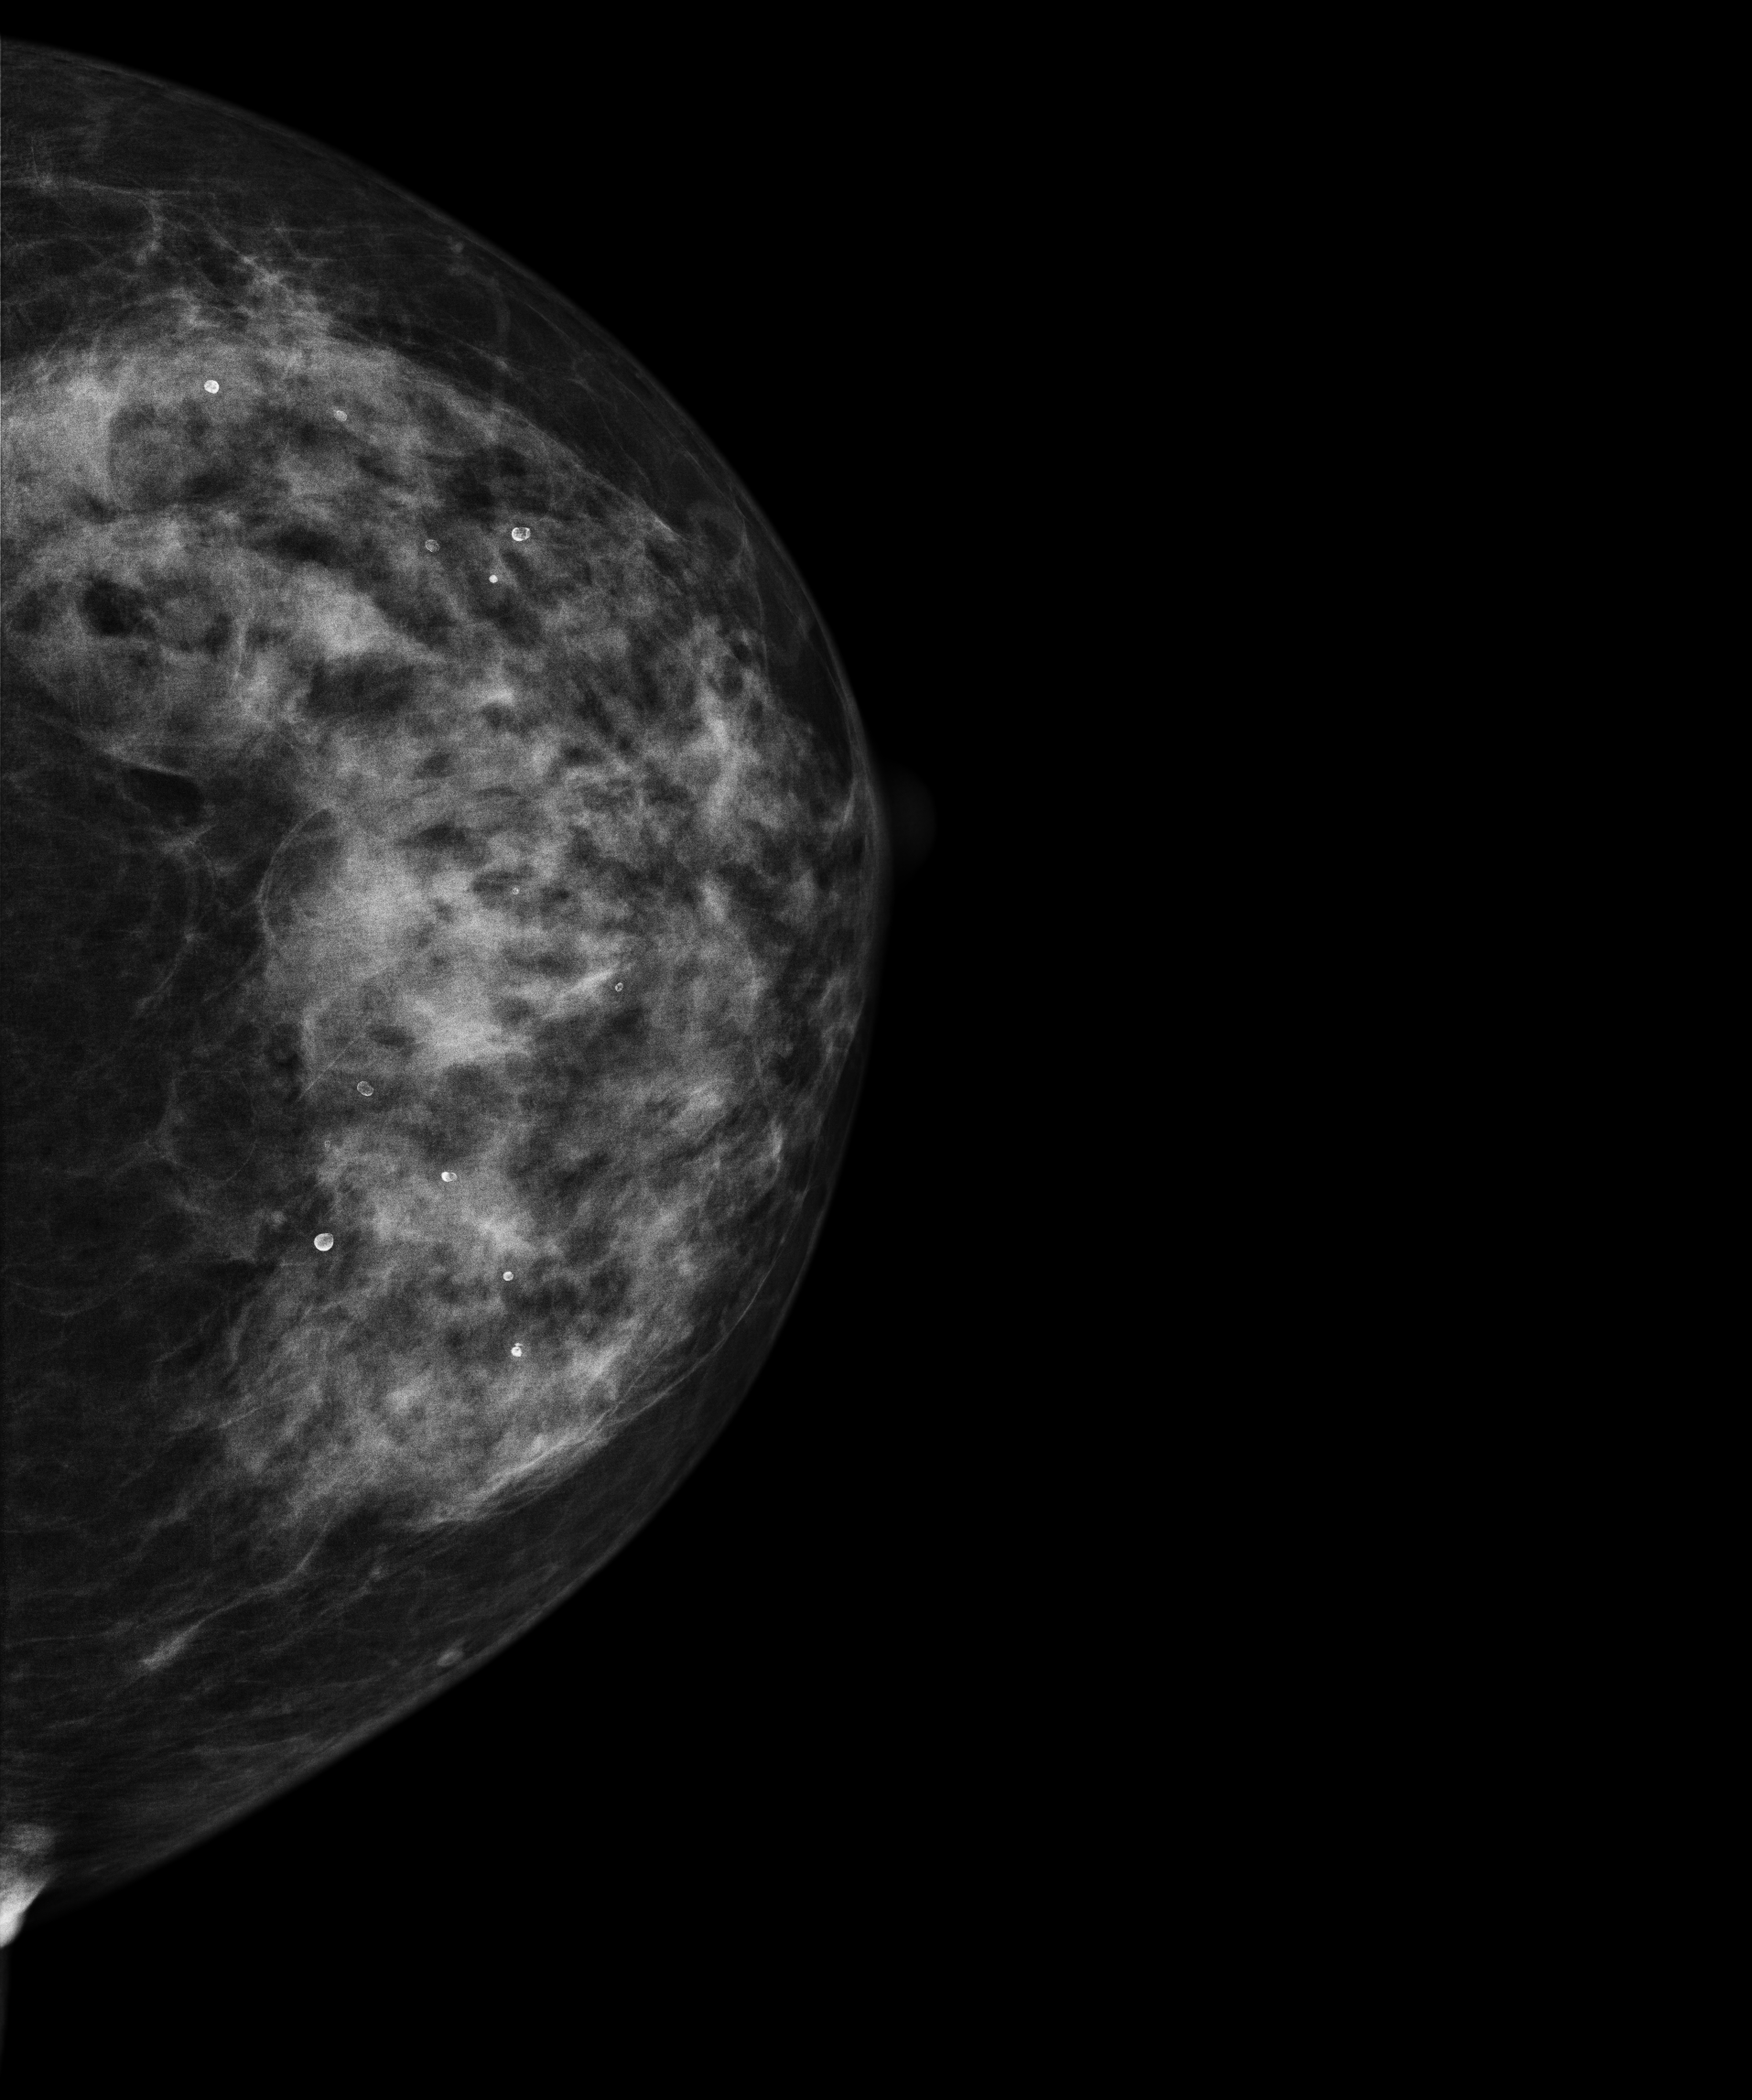
Mammogram, left breast, CC view. 60-year-old patient.
This breast has a mass, pathology-confirmed malignant.